Mammogram, left breast, cranio-caudal view. 69 y/o patient.
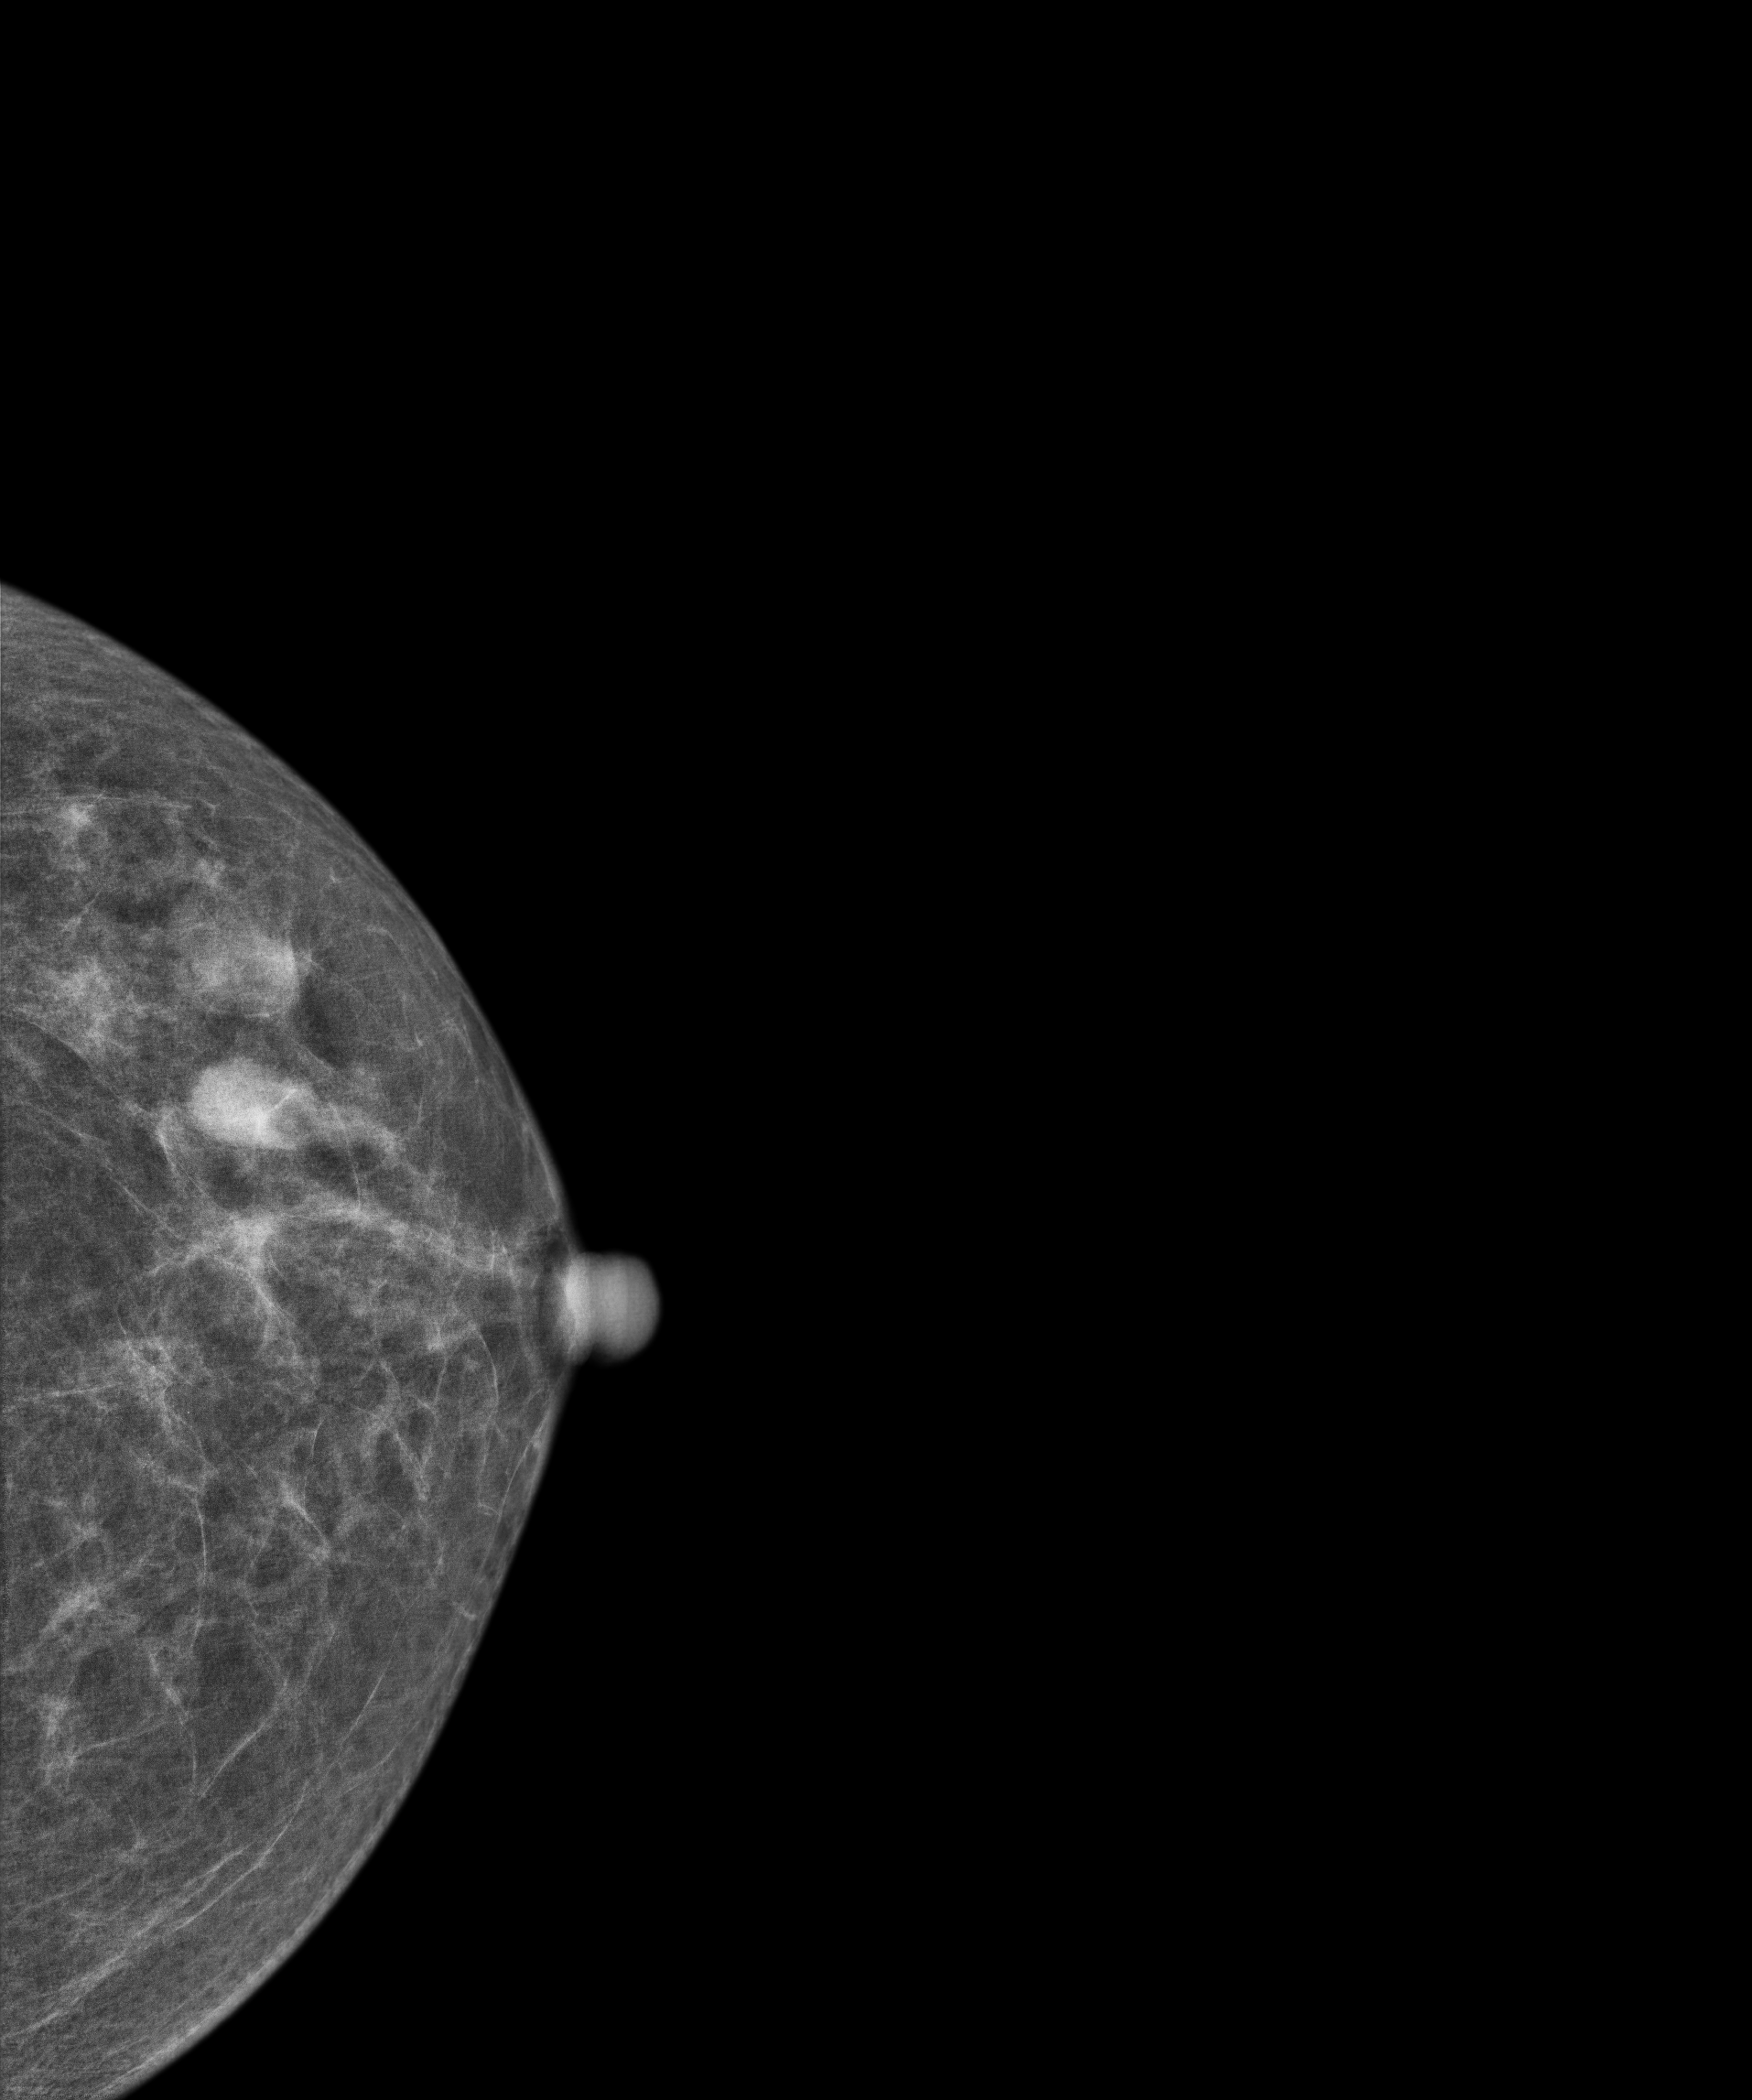
Contralateral breast — no documented abnormality on this side.